Left-breast mammogram, MLO. 58-year-old patient.
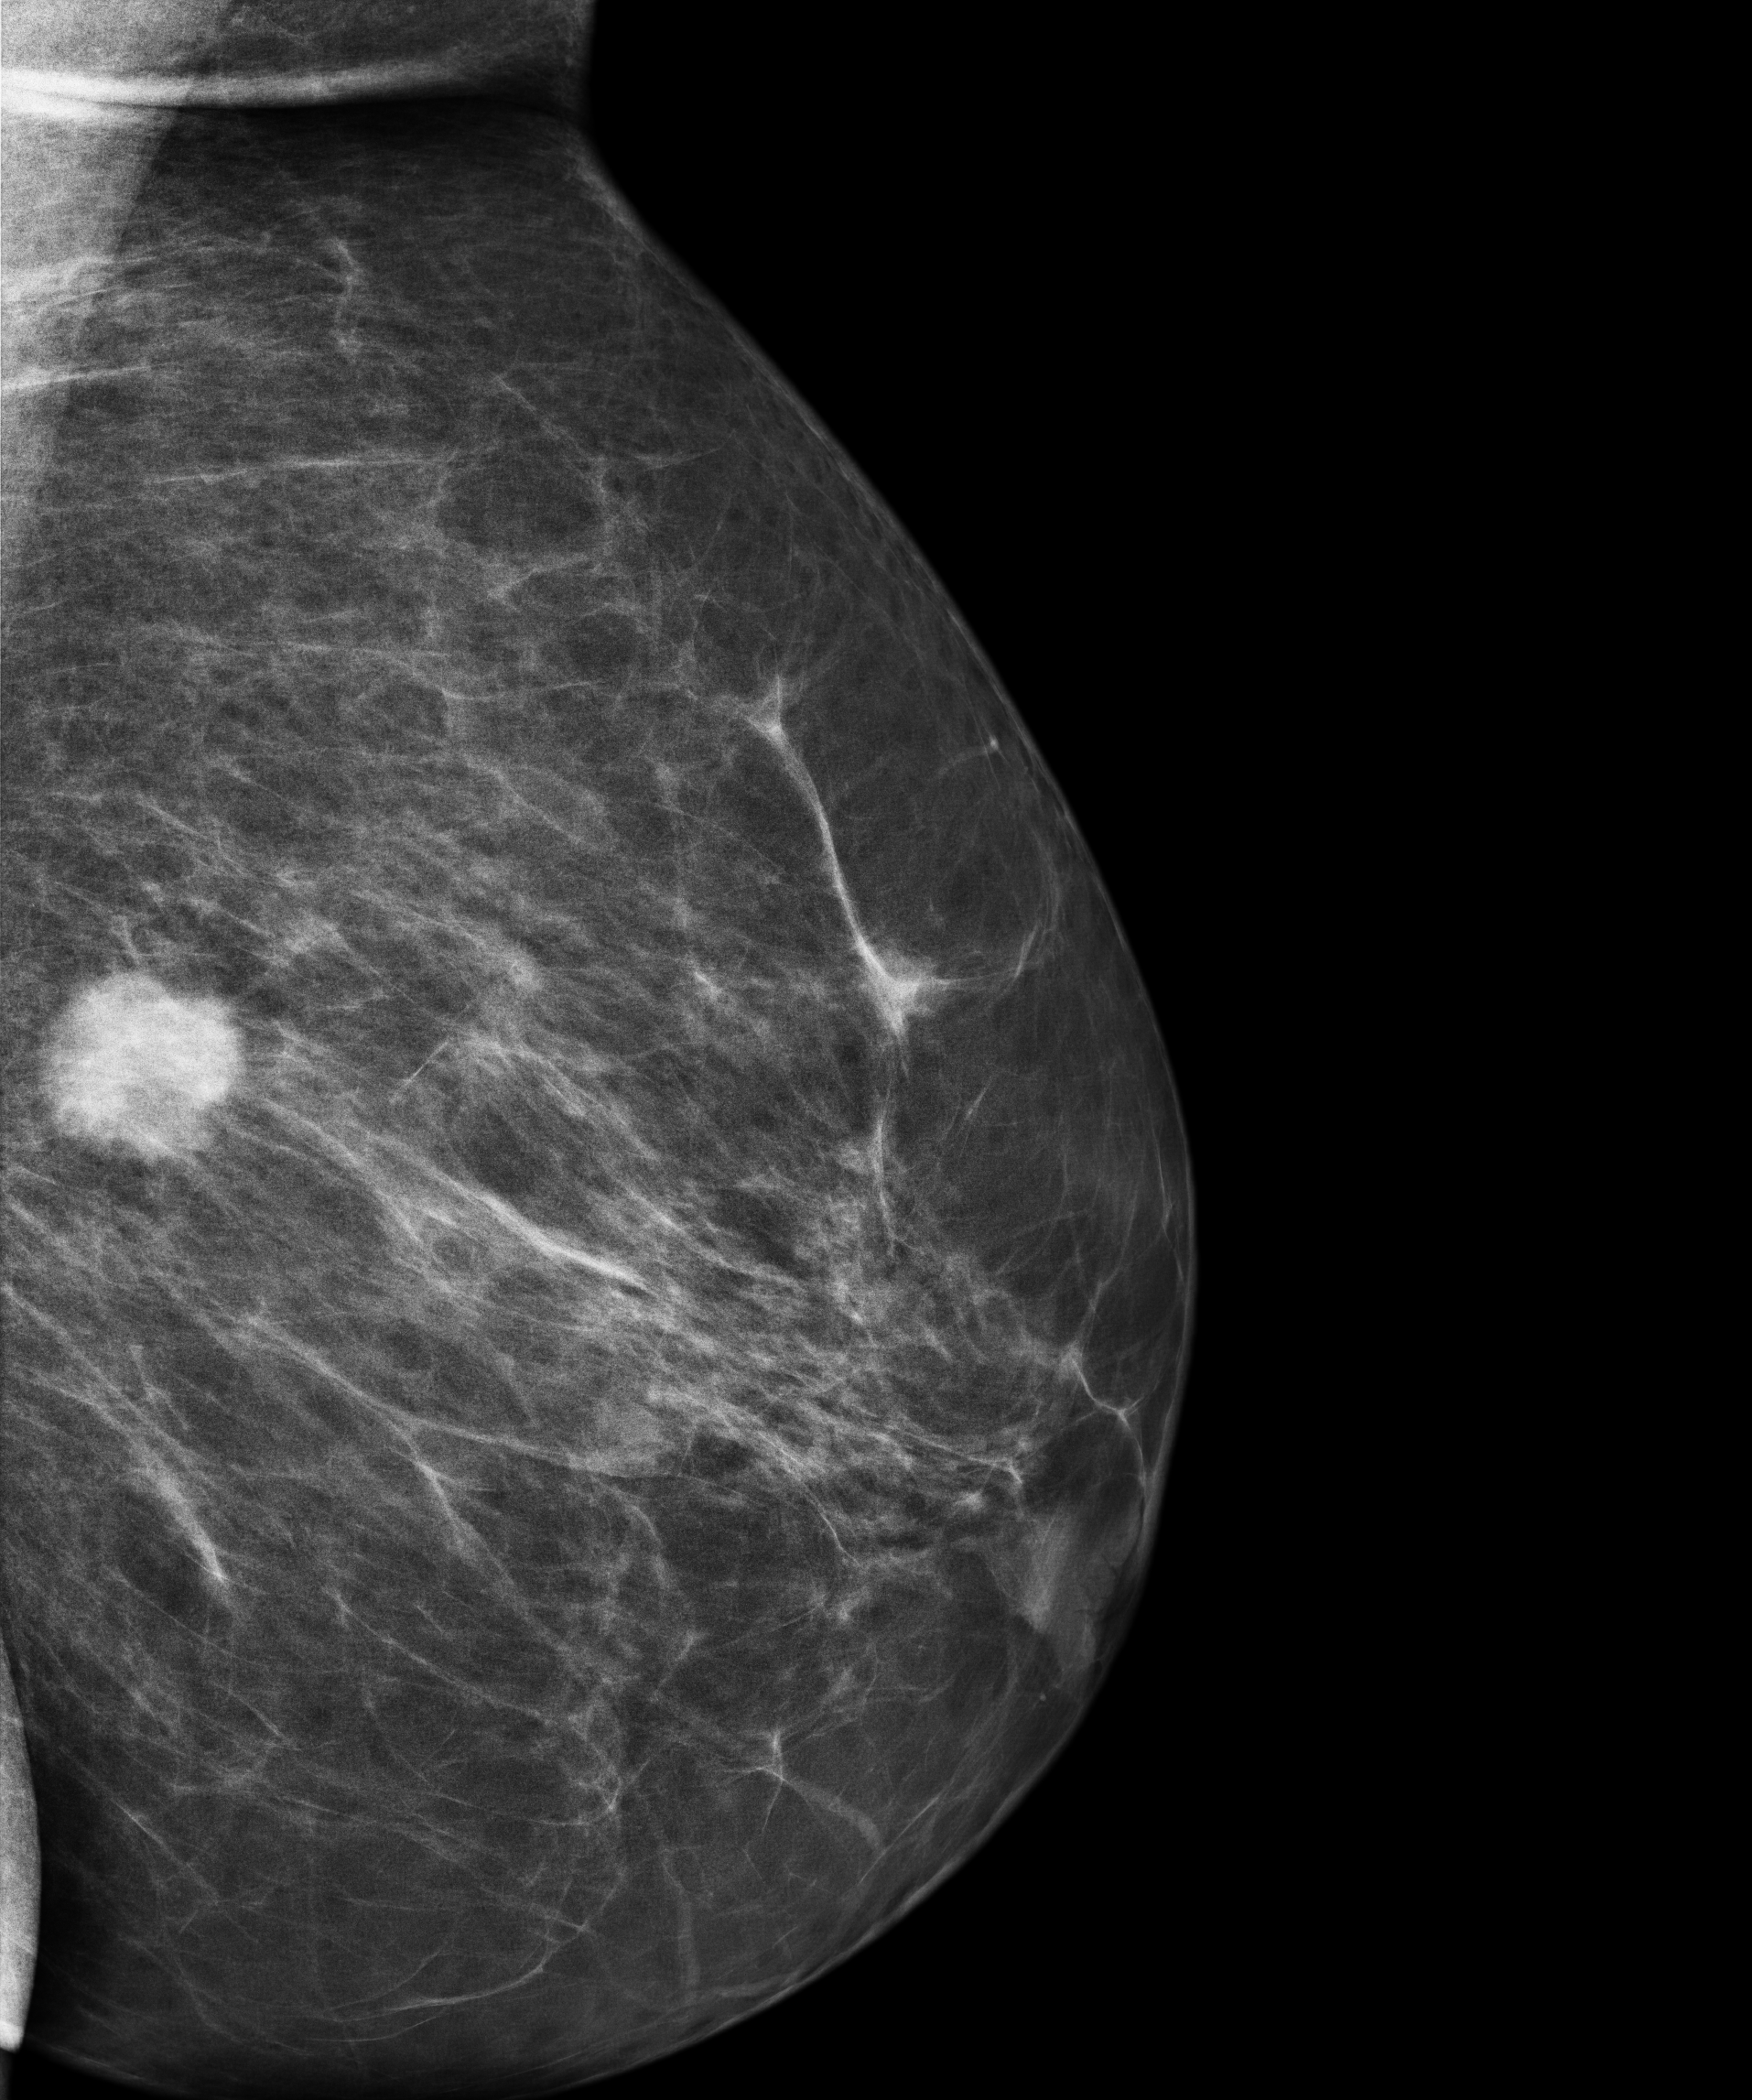
This breast has a mass, biopsy-confirmed malignant. Molecular subtype: luminal A.